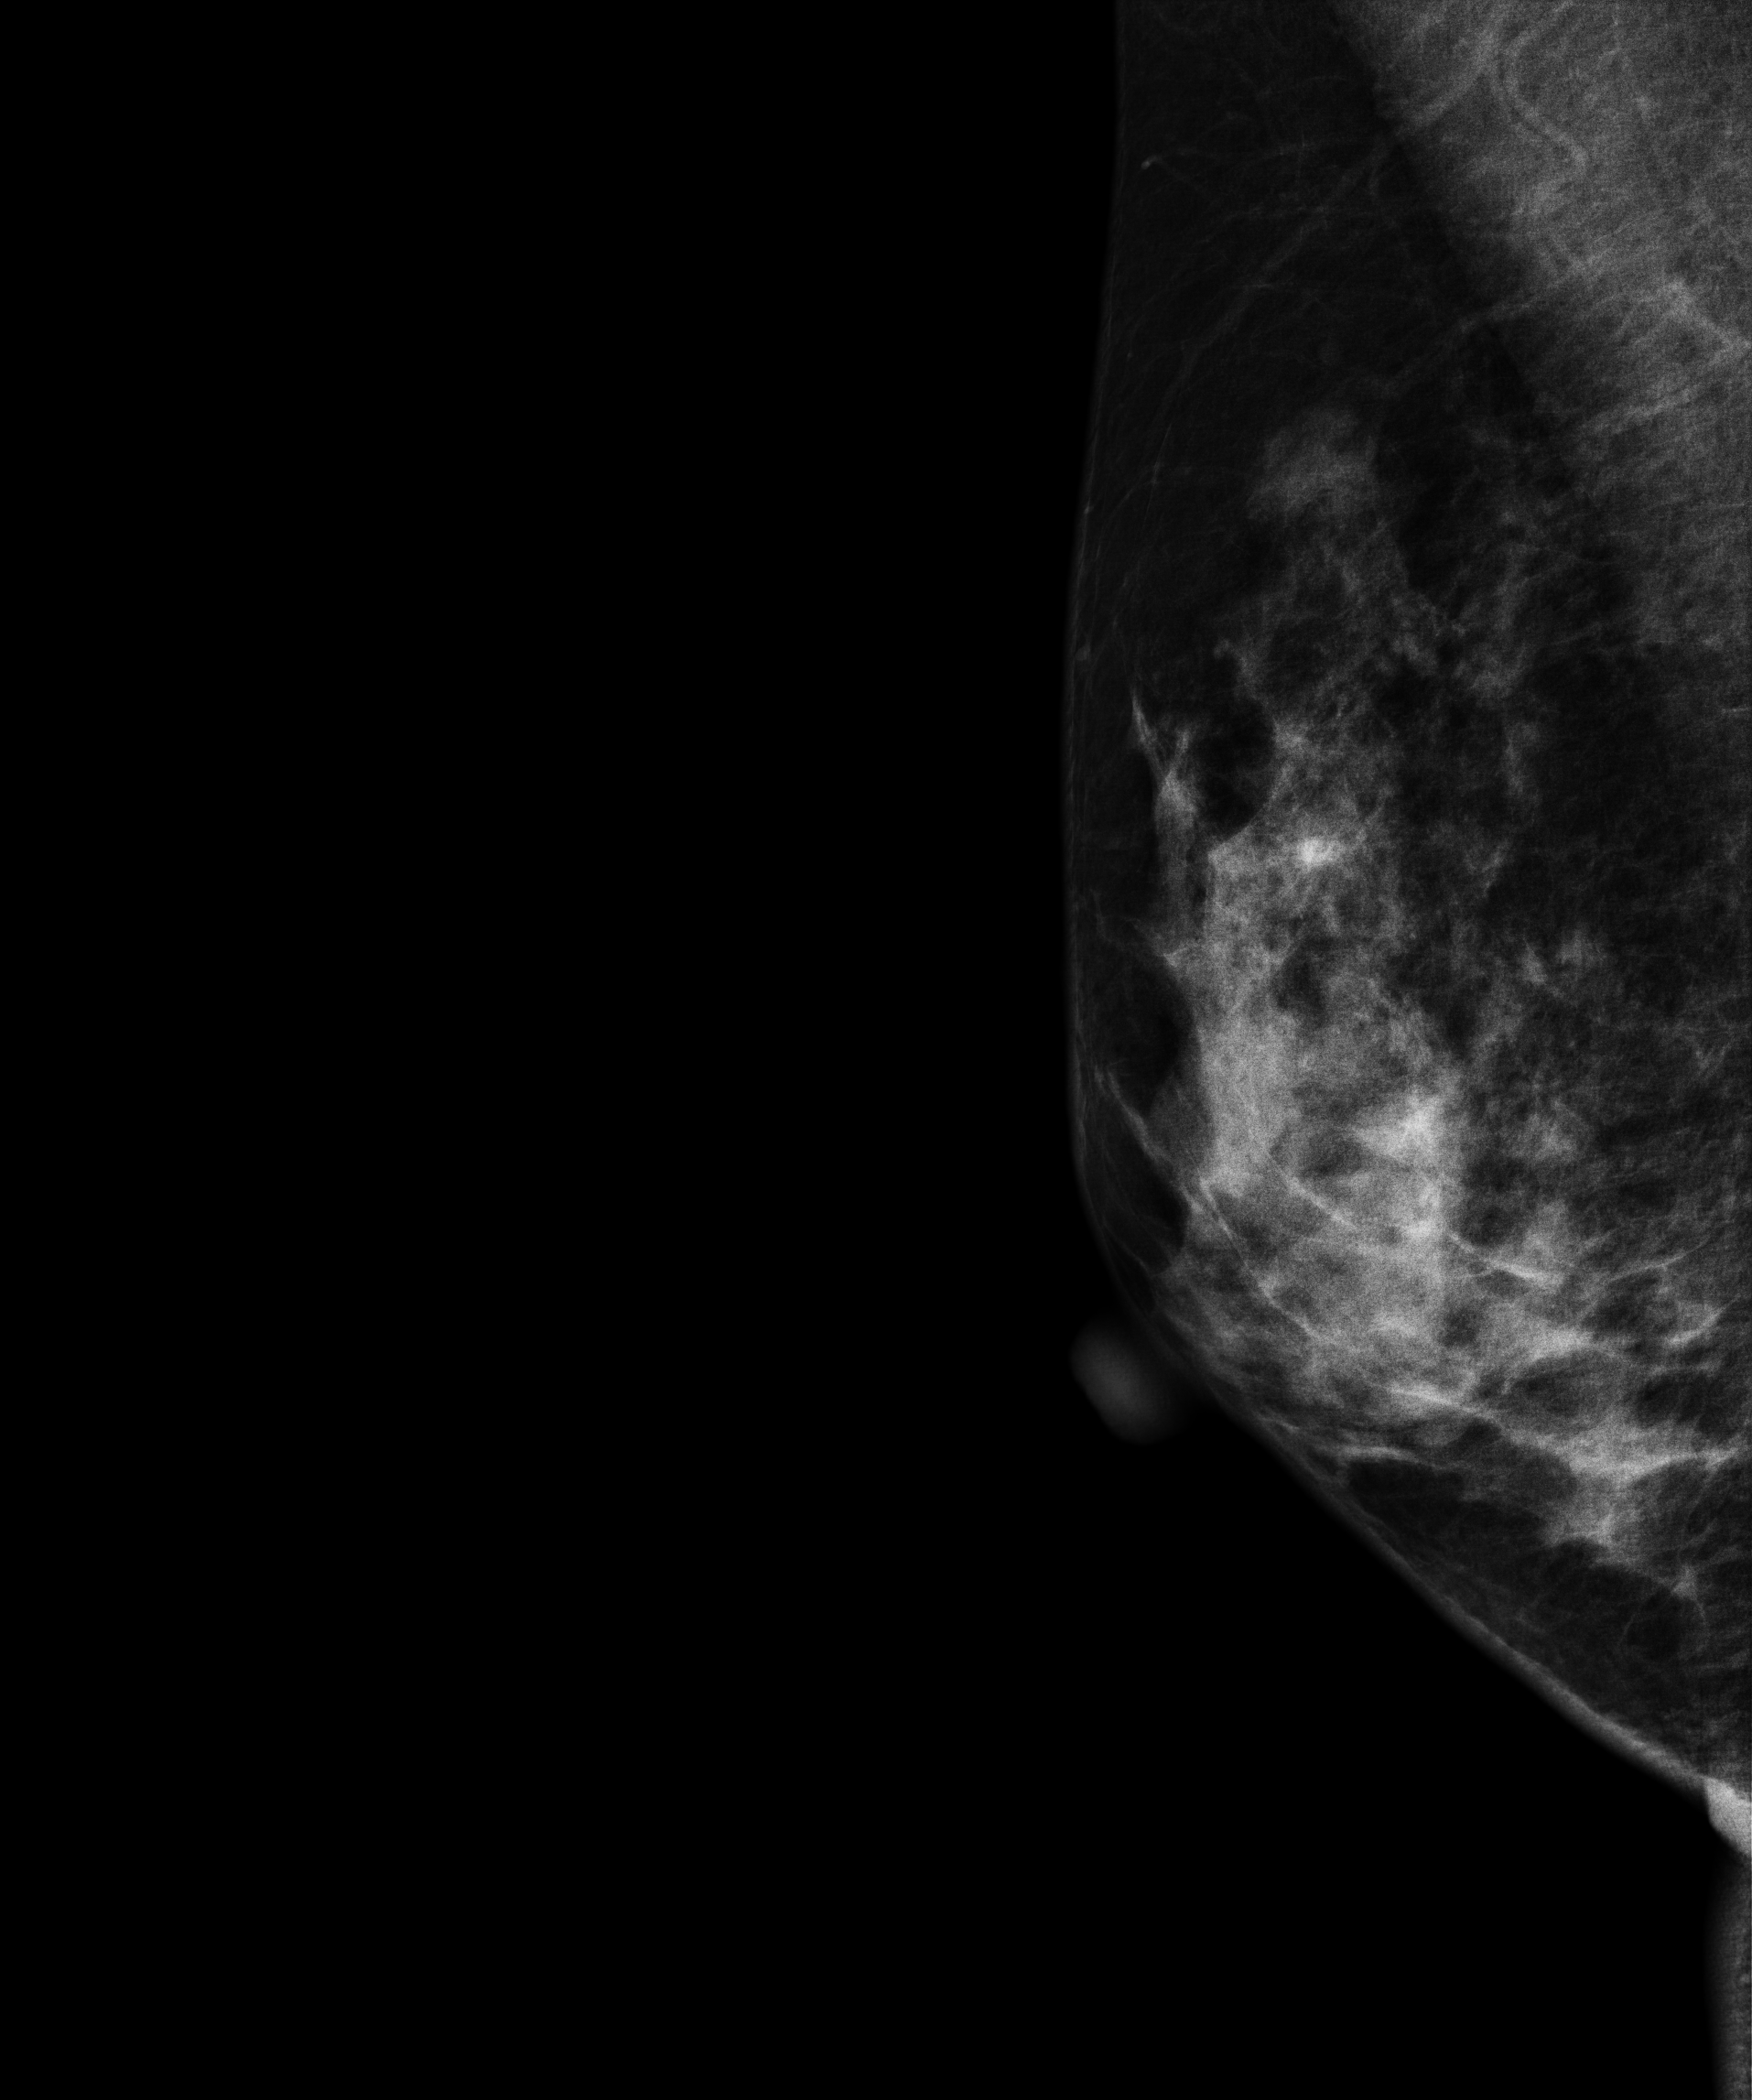
Right-breast mammogram, MLO. 44-year-old patient.
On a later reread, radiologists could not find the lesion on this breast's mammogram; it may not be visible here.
This breast has a mass, pathology-confirmed benign.